Left-breast mammogram, cranio-caudal. 54 y/o patient.
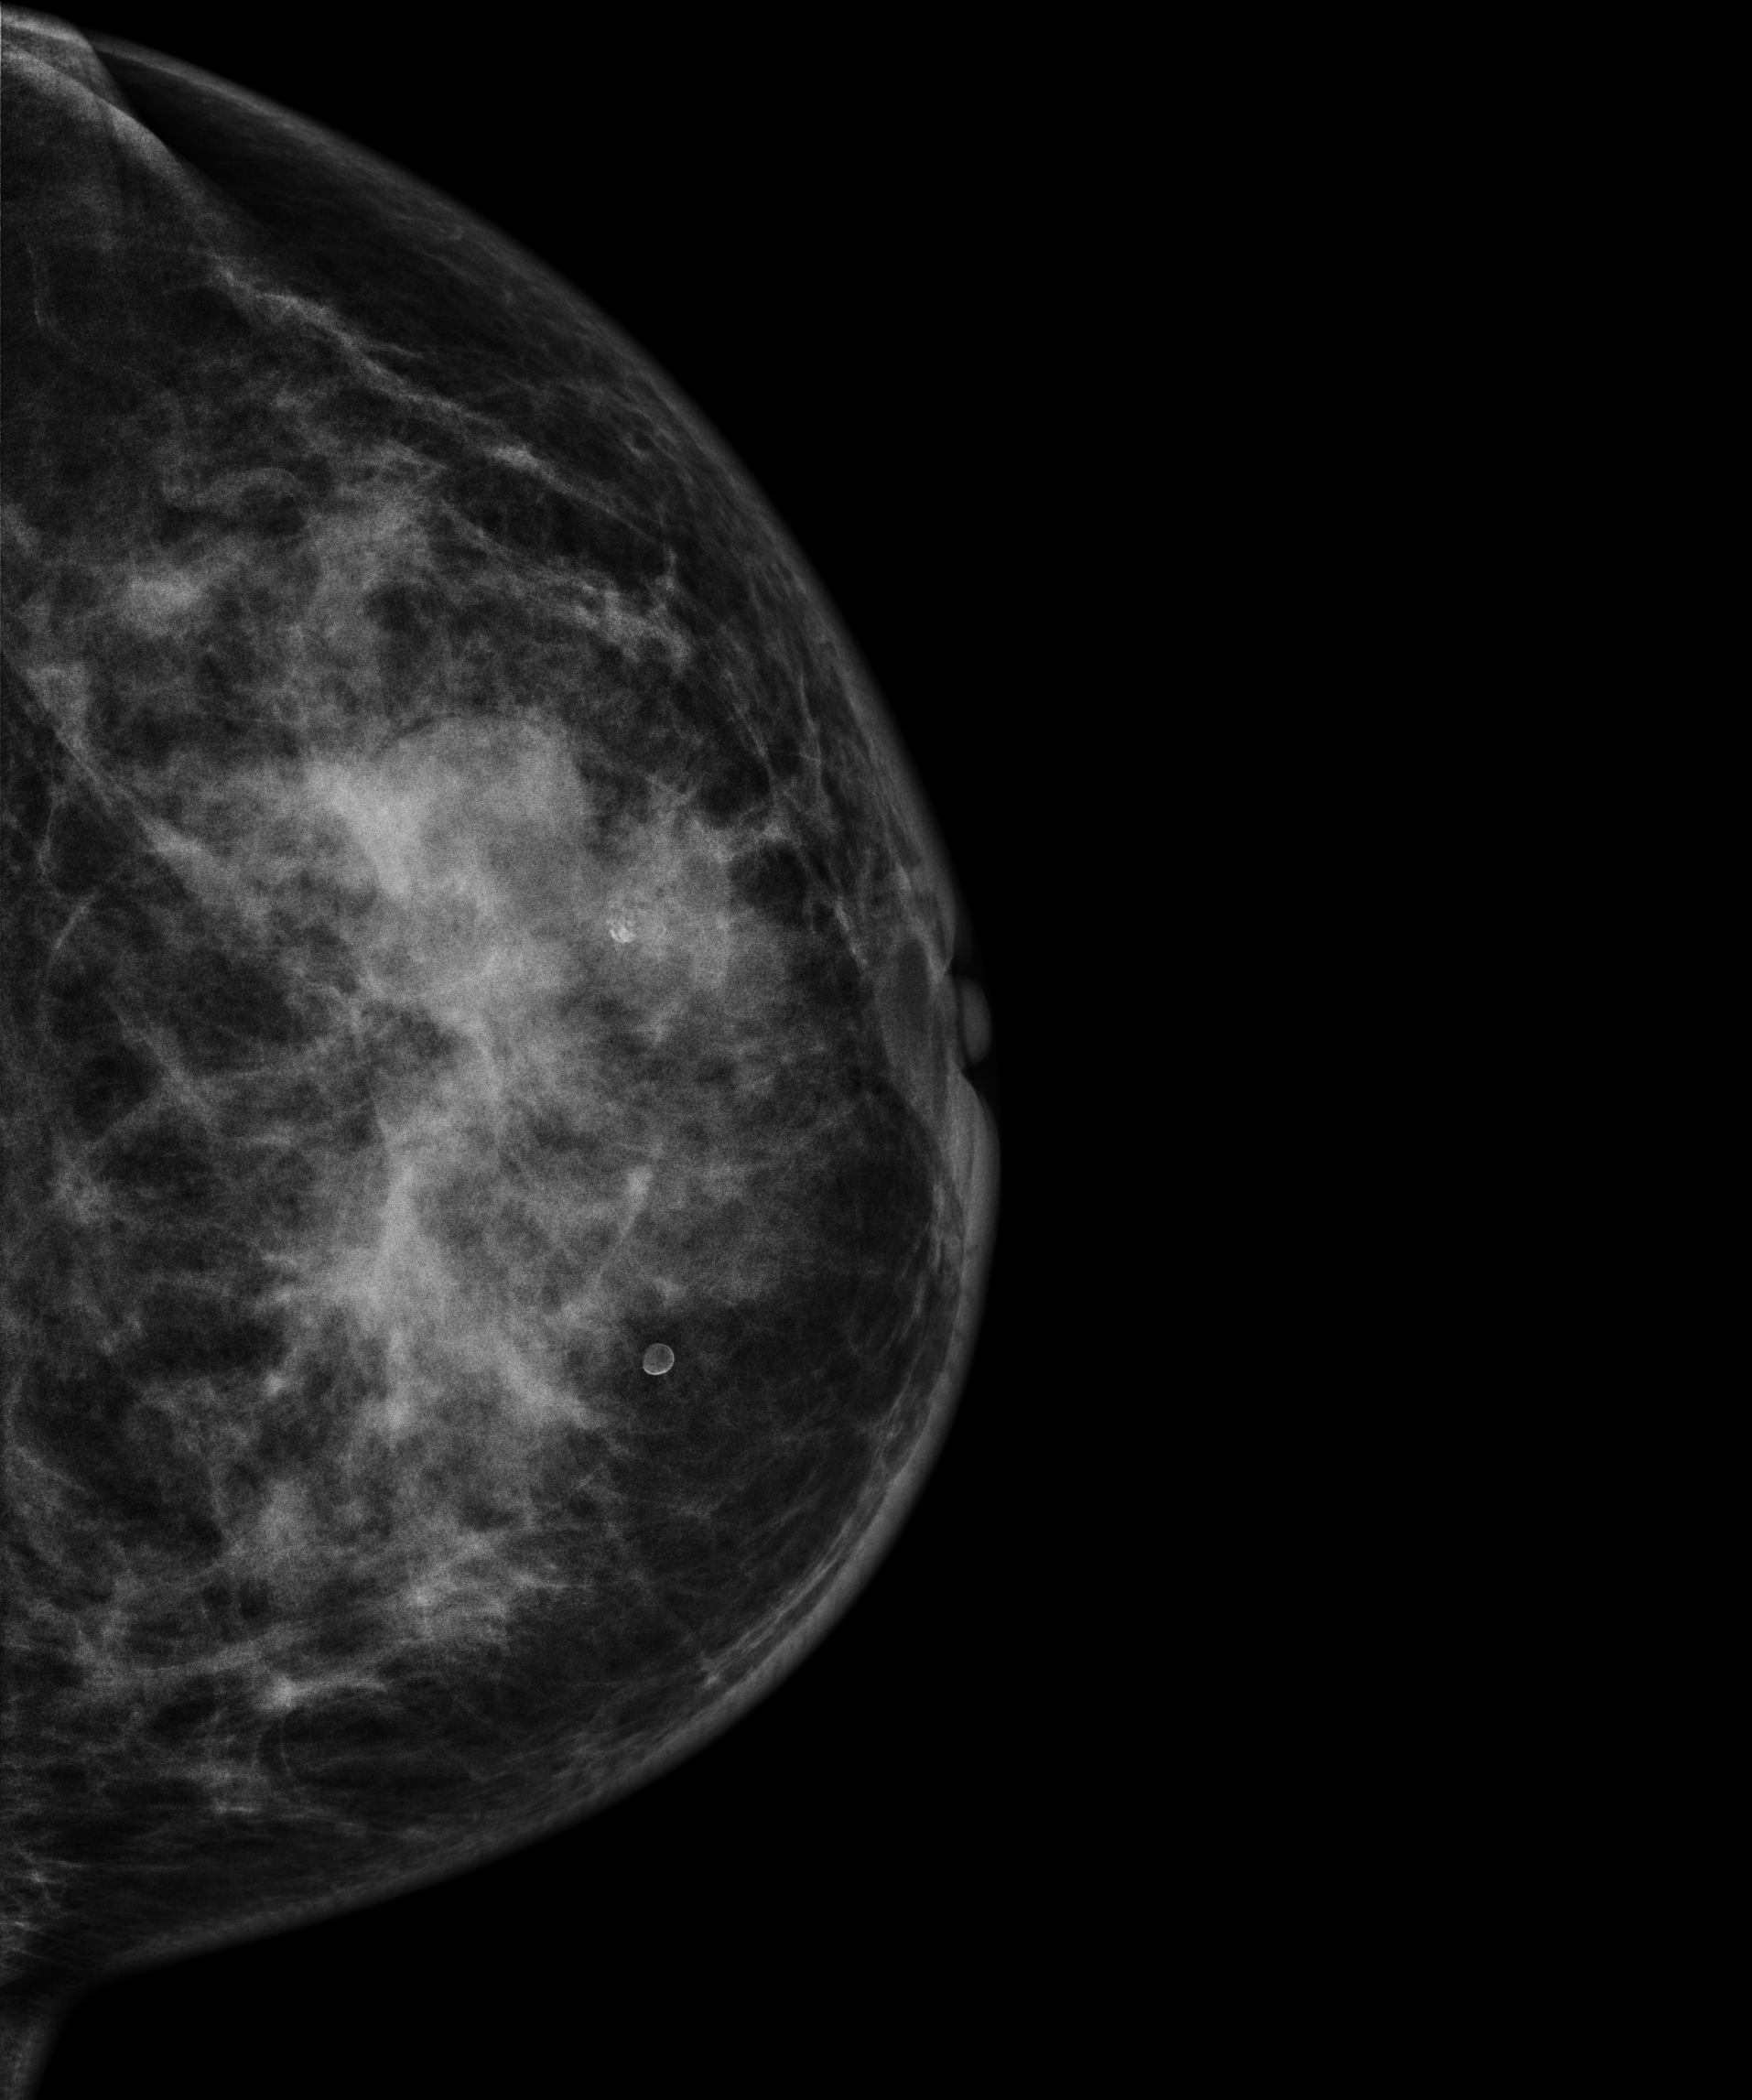
This breast has a mass, histologically confirmed malignant. Molecular subtype: triple-negative.